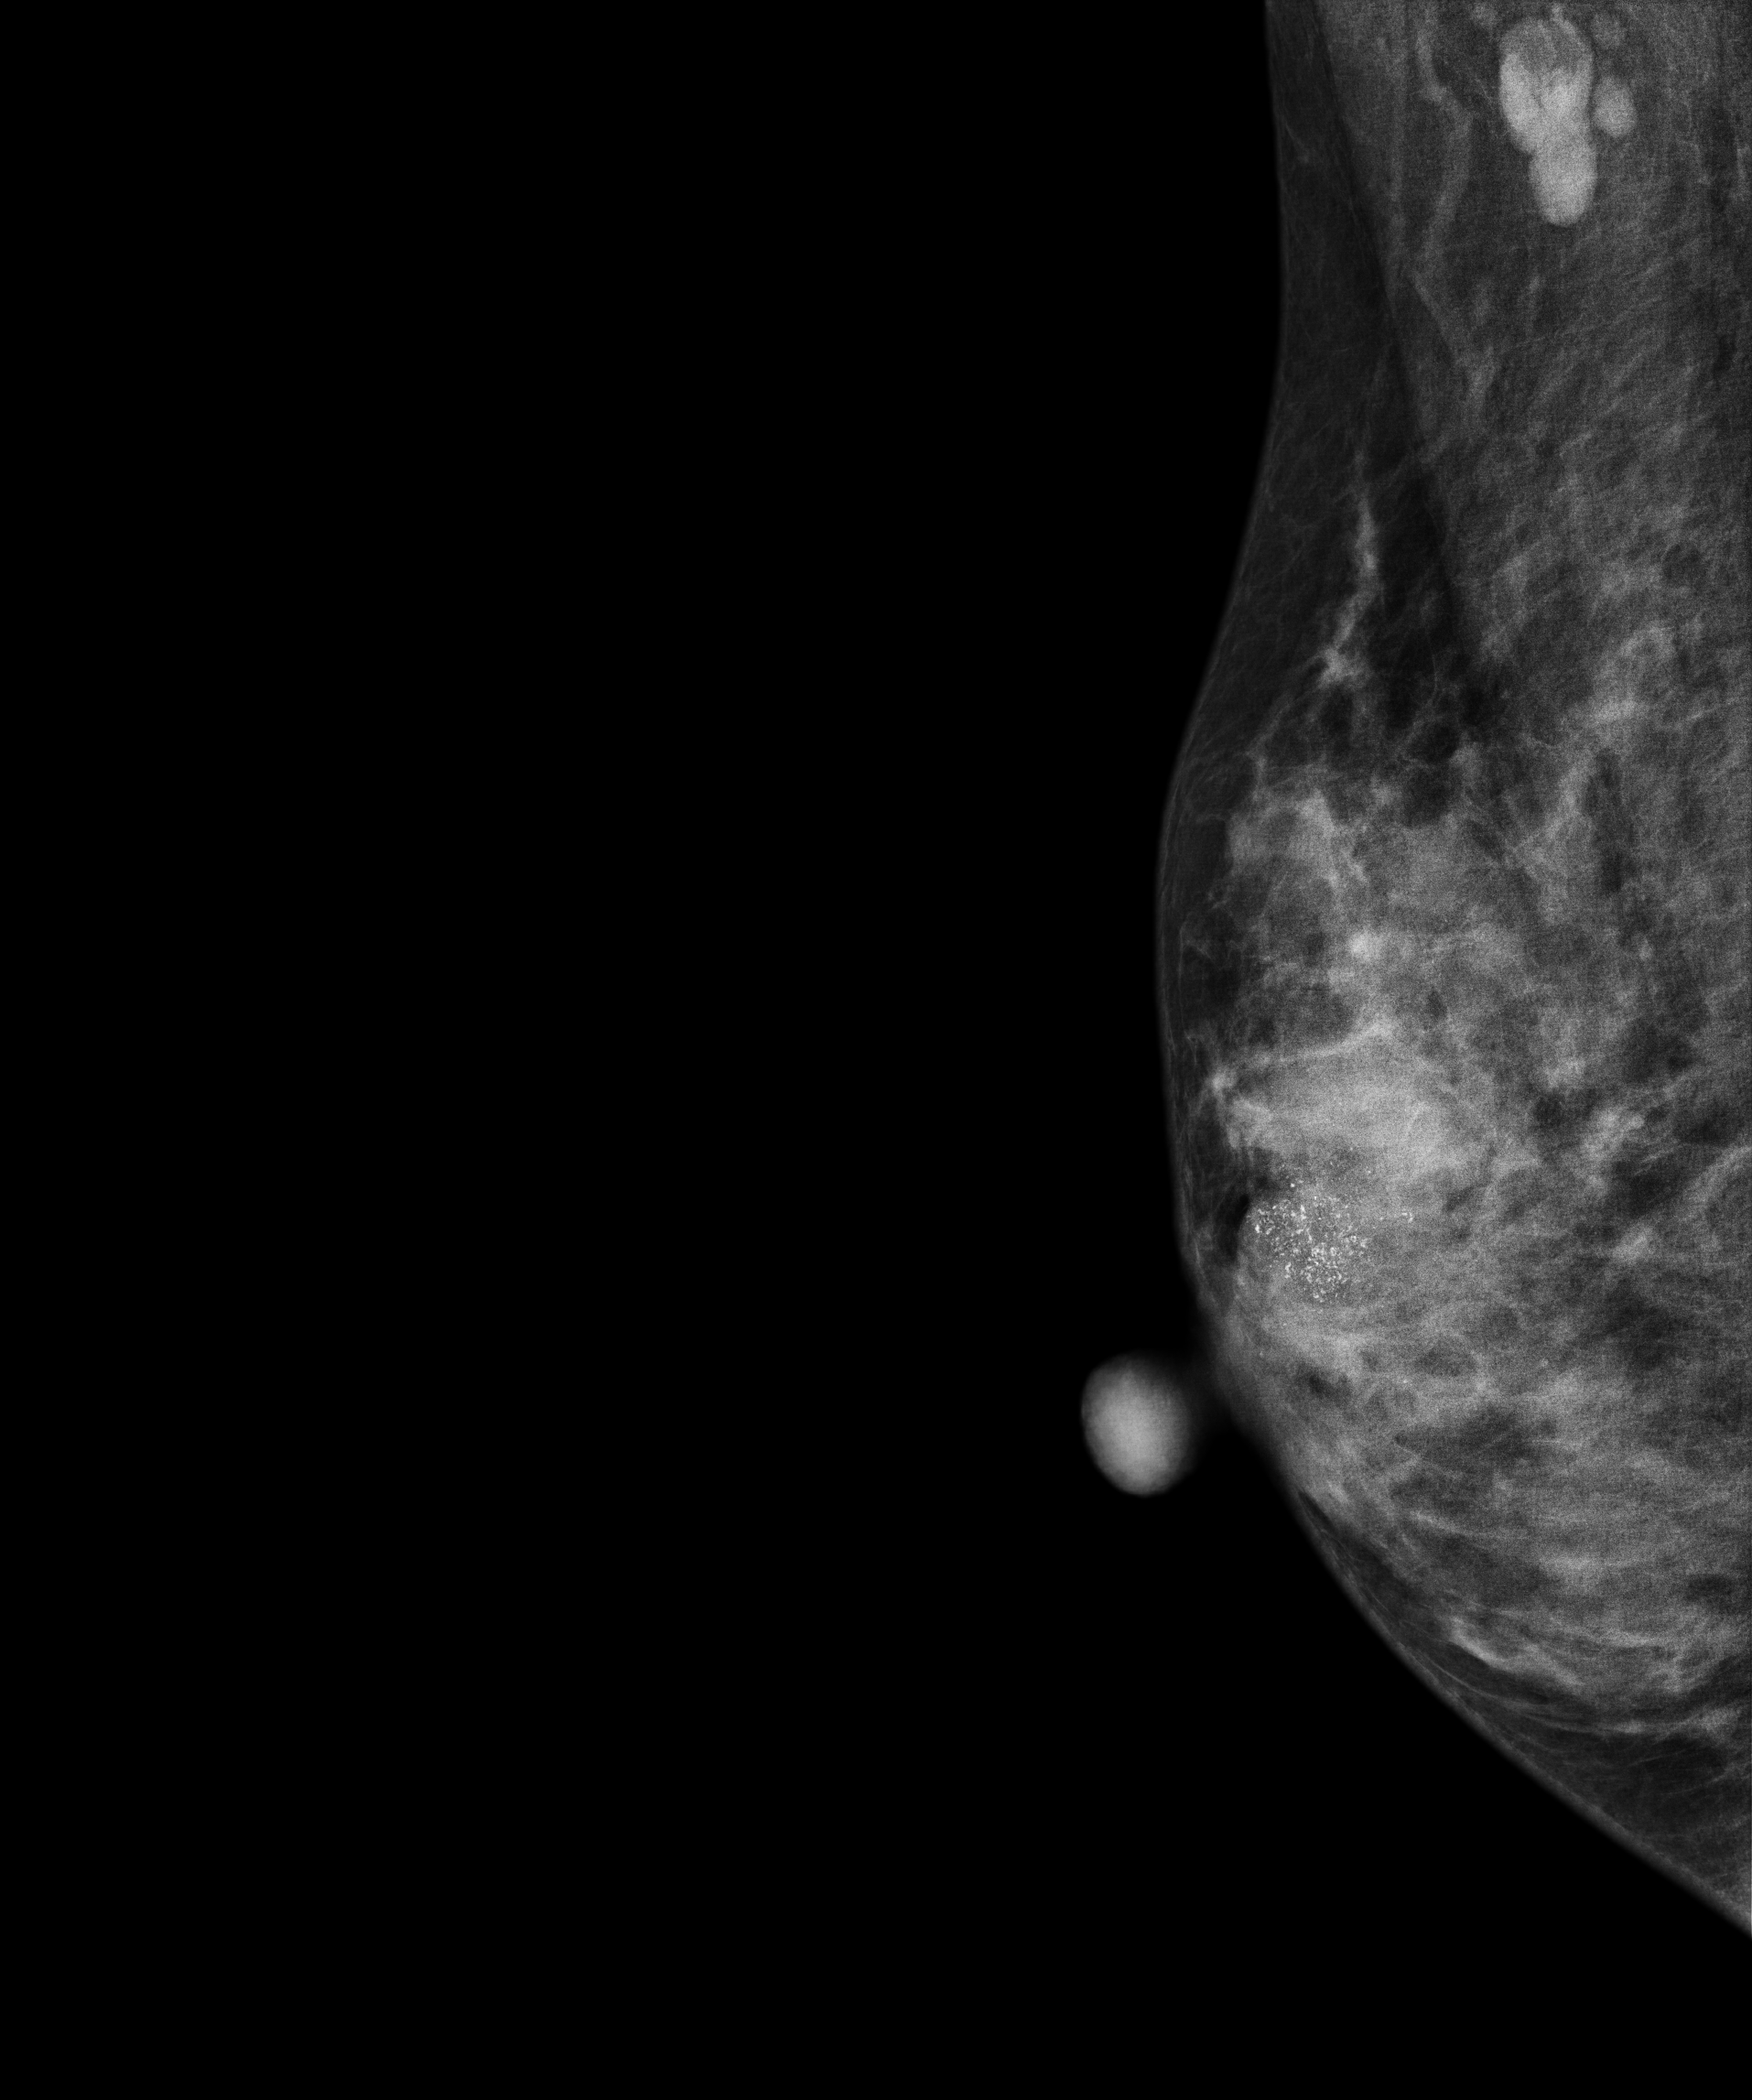
Digital mammography. Right breast, medio-lateral oblique projection. Patient age 33.
This breast has calcifications, pathology-confirmed malignant. Molecular subtype: luminal B.